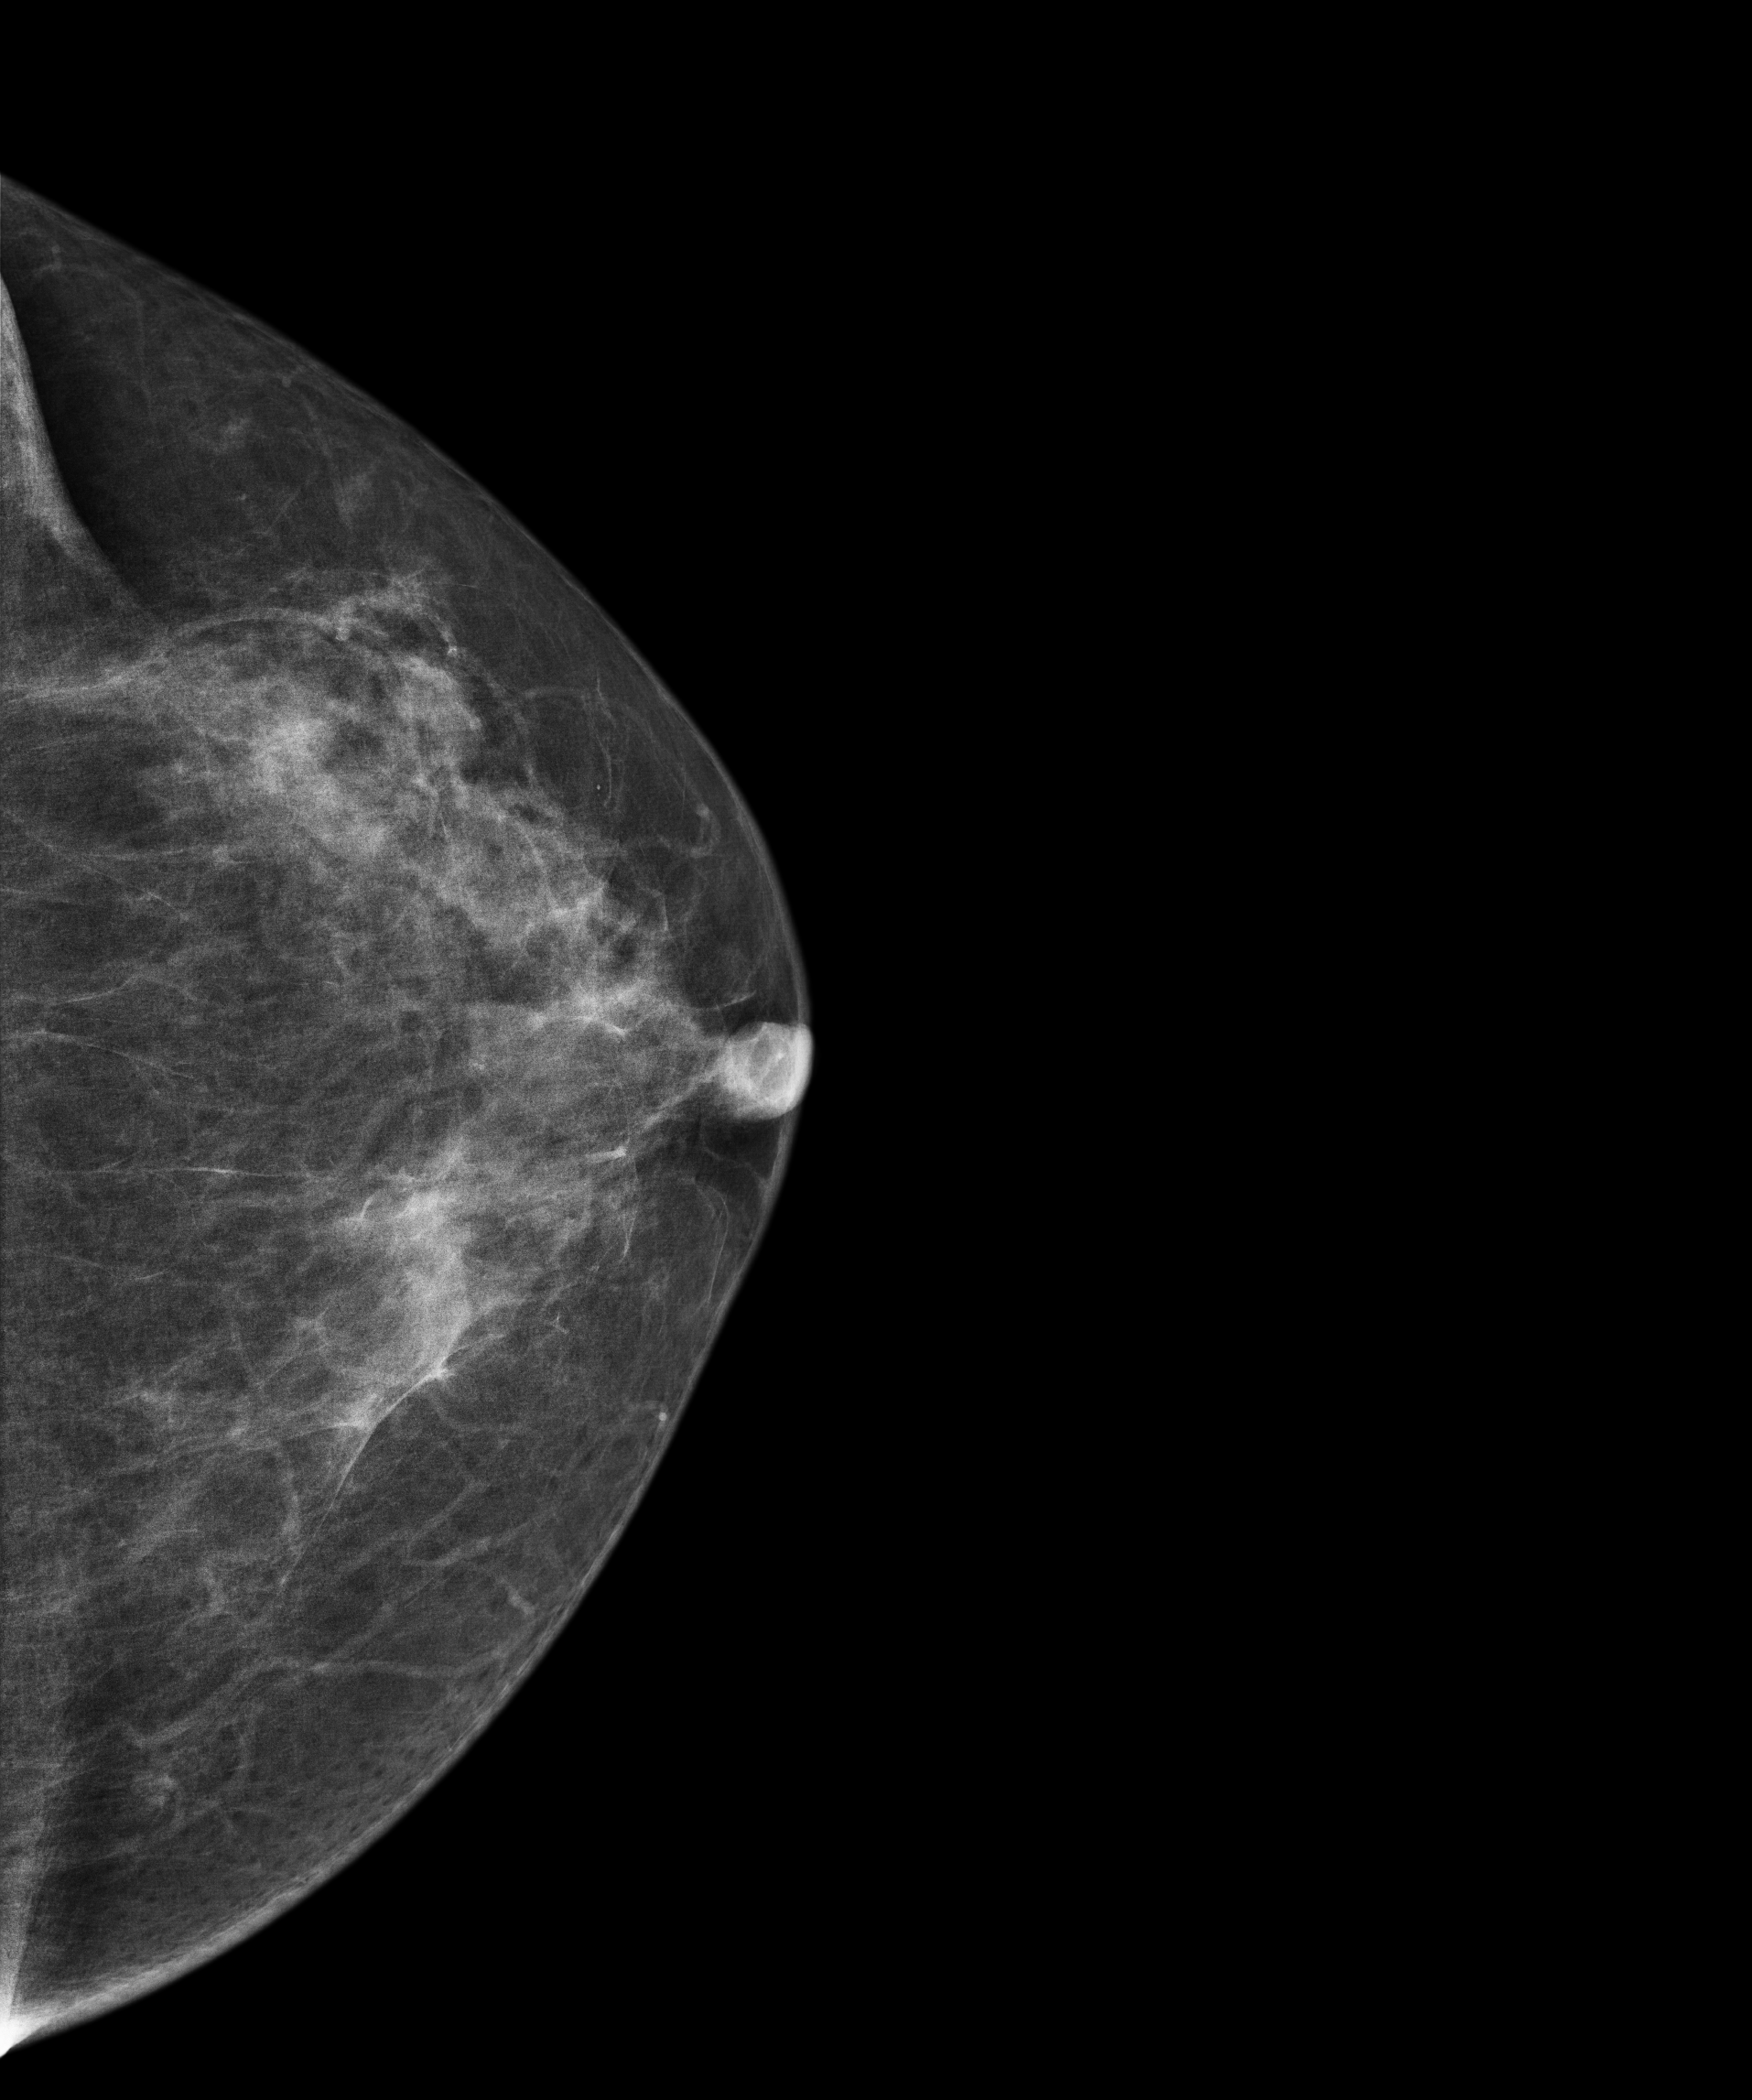
Mammogram, left breast, CC view. 66 y/o patient.
Contralateral breast — no documented abnormality on this side.